Mammogram, right breast, medio-lateral oblique view. Patient age 46.
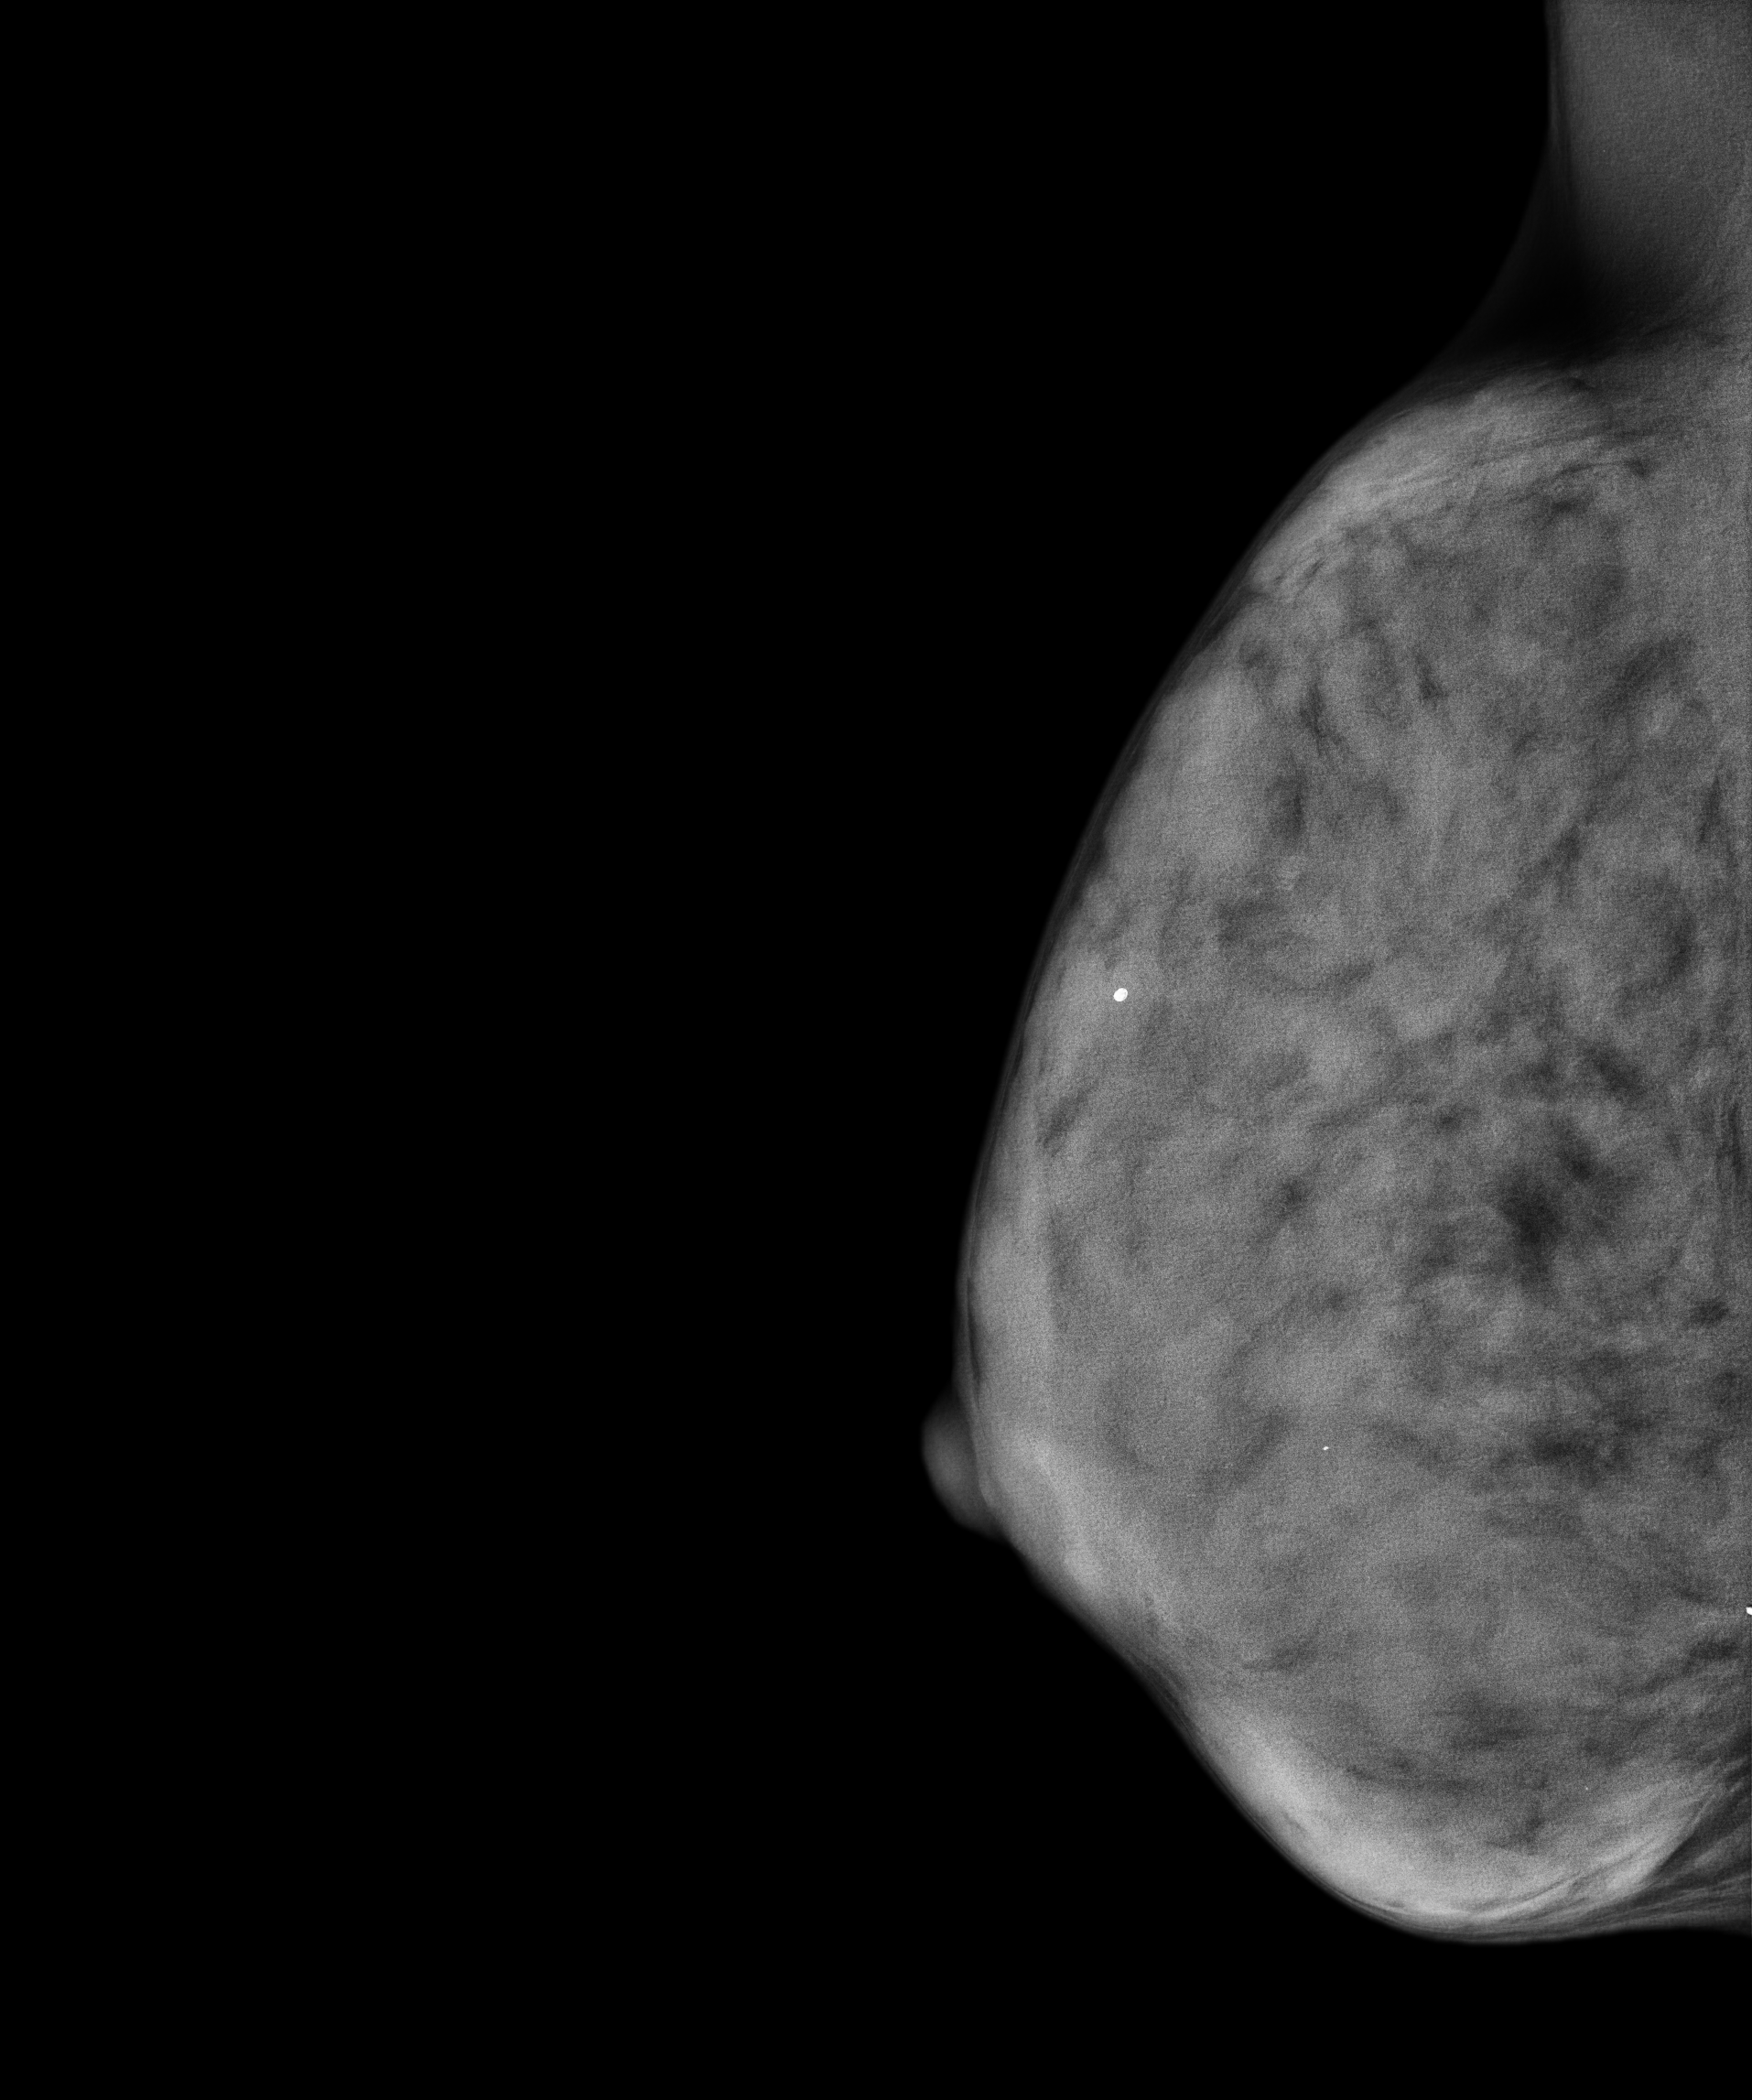
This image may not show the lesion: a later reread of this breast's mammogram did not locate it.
This breast has calcifications, histologically confirmed benign.